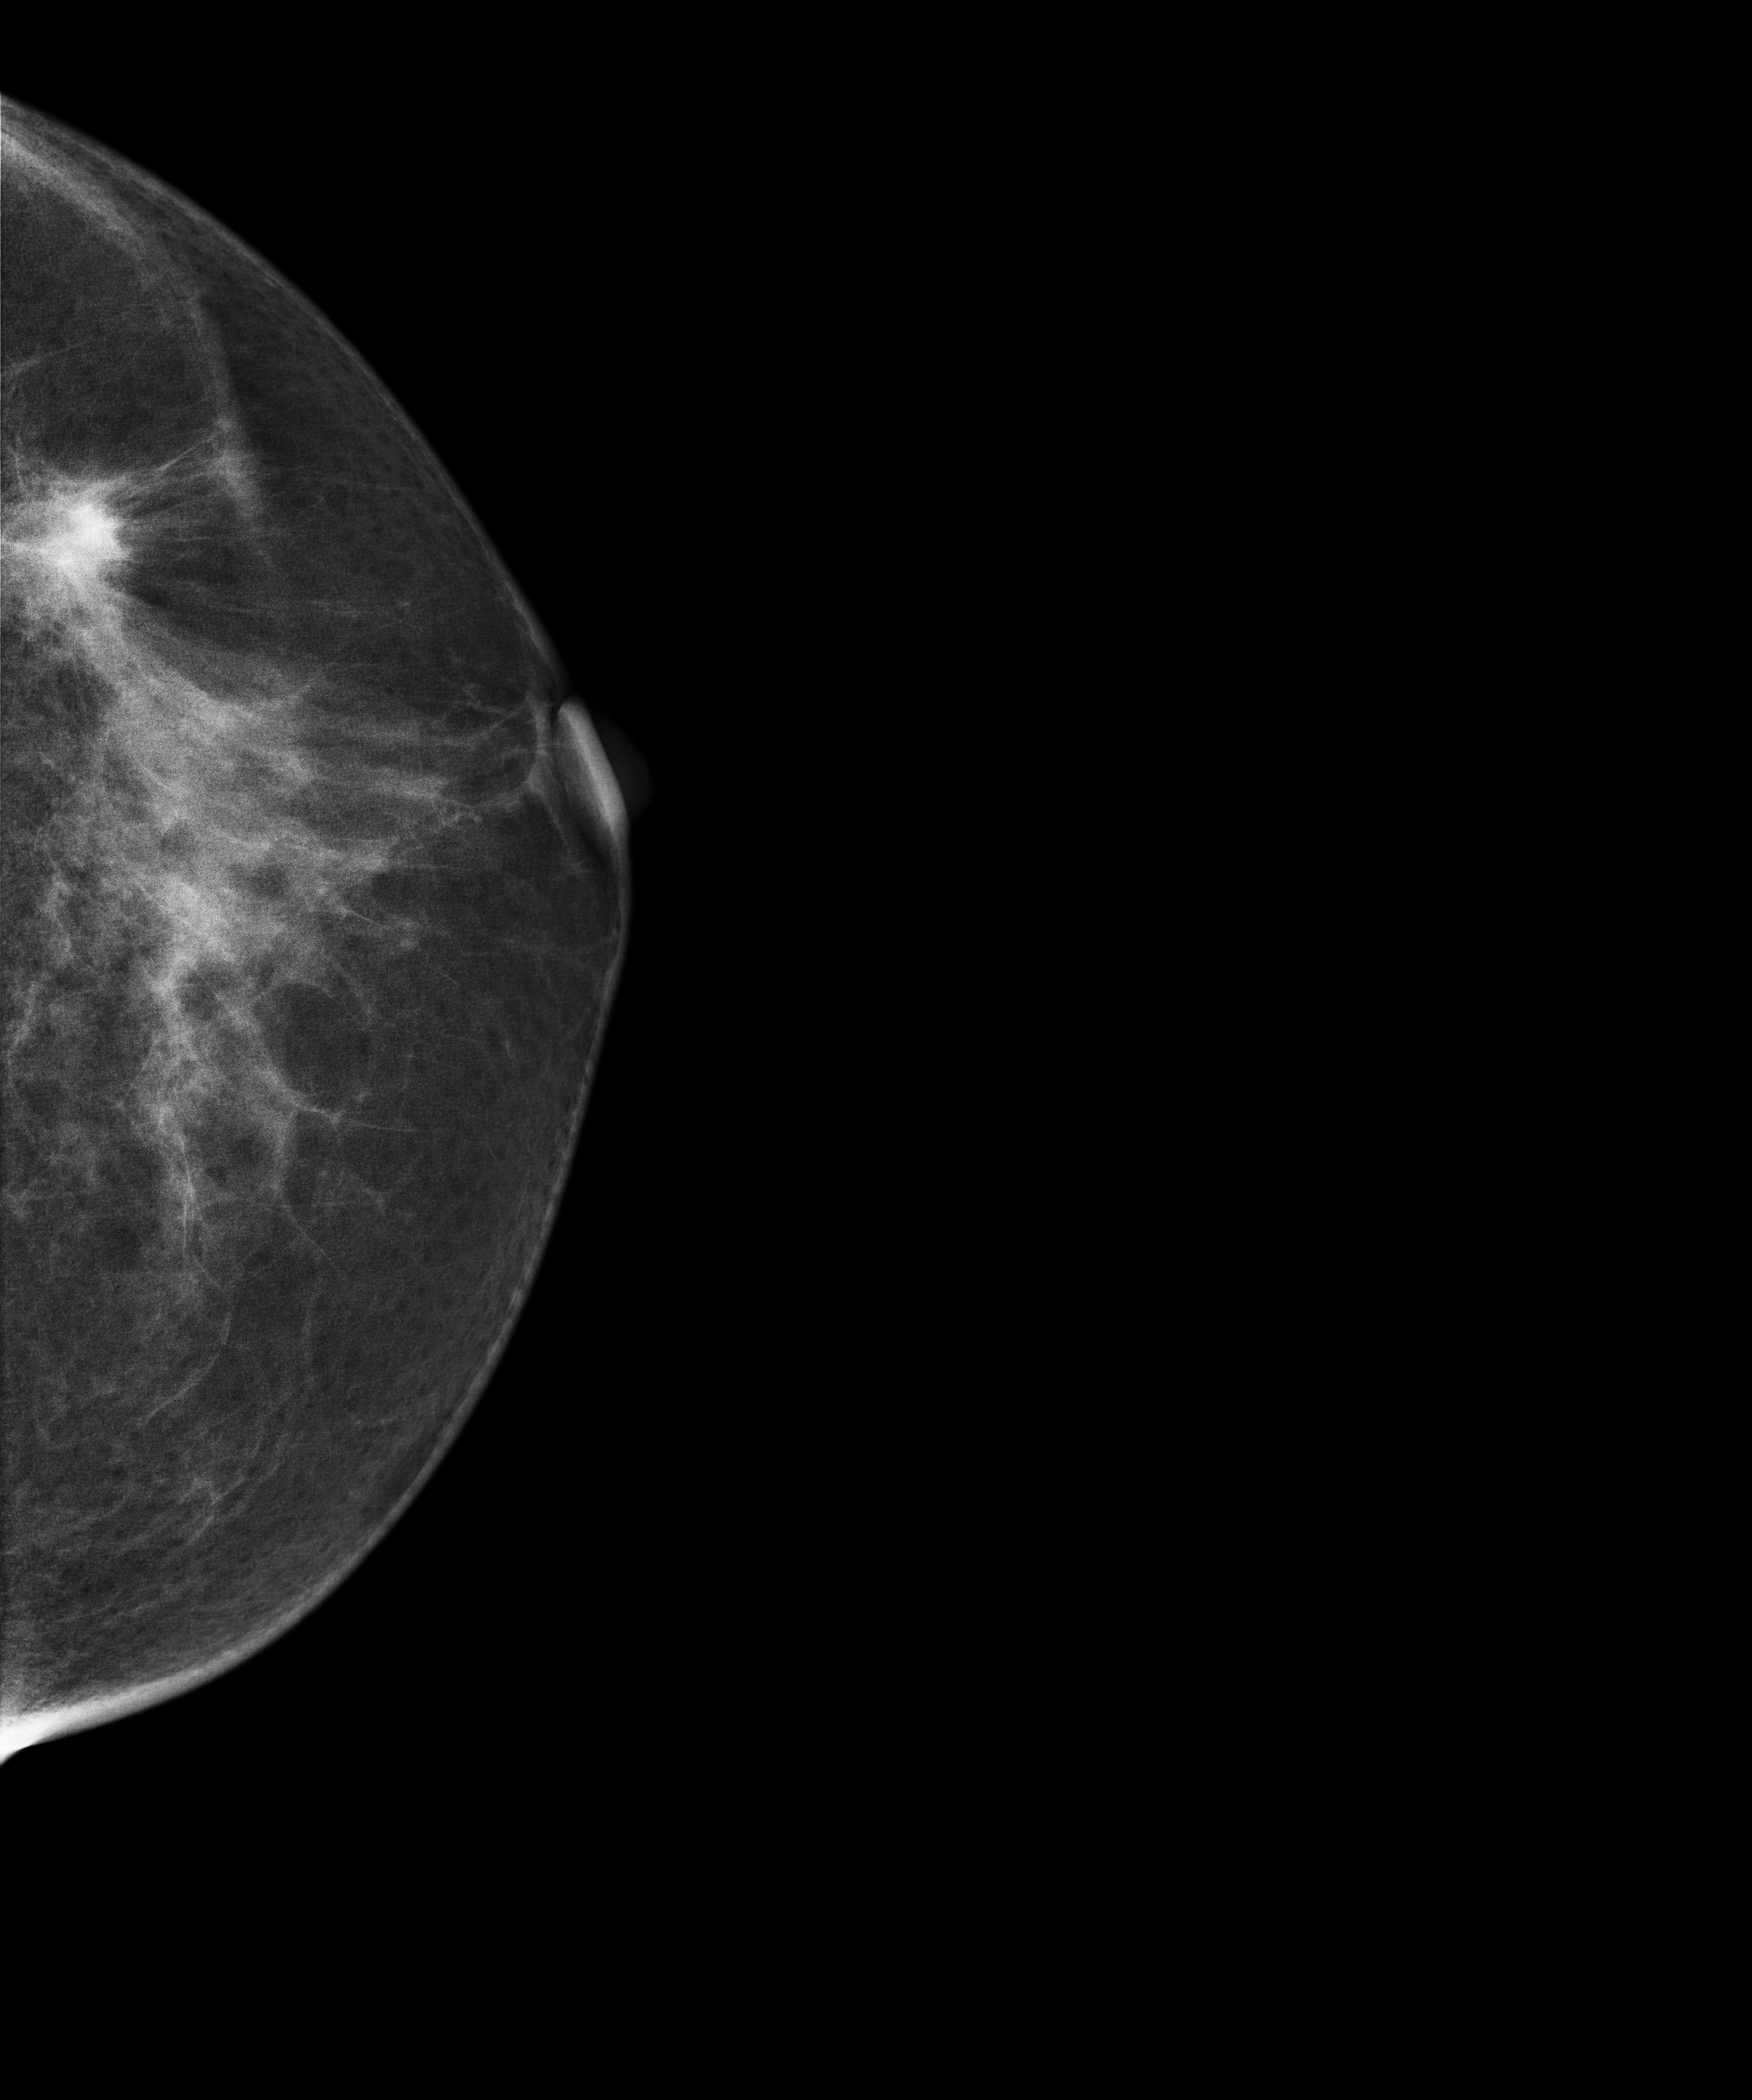
Left-breast mammogram, CC. 55 y/o patient.
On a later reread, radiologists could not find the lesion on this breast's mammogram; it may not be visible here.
This breast has a mass, pathology-confirmed benign.